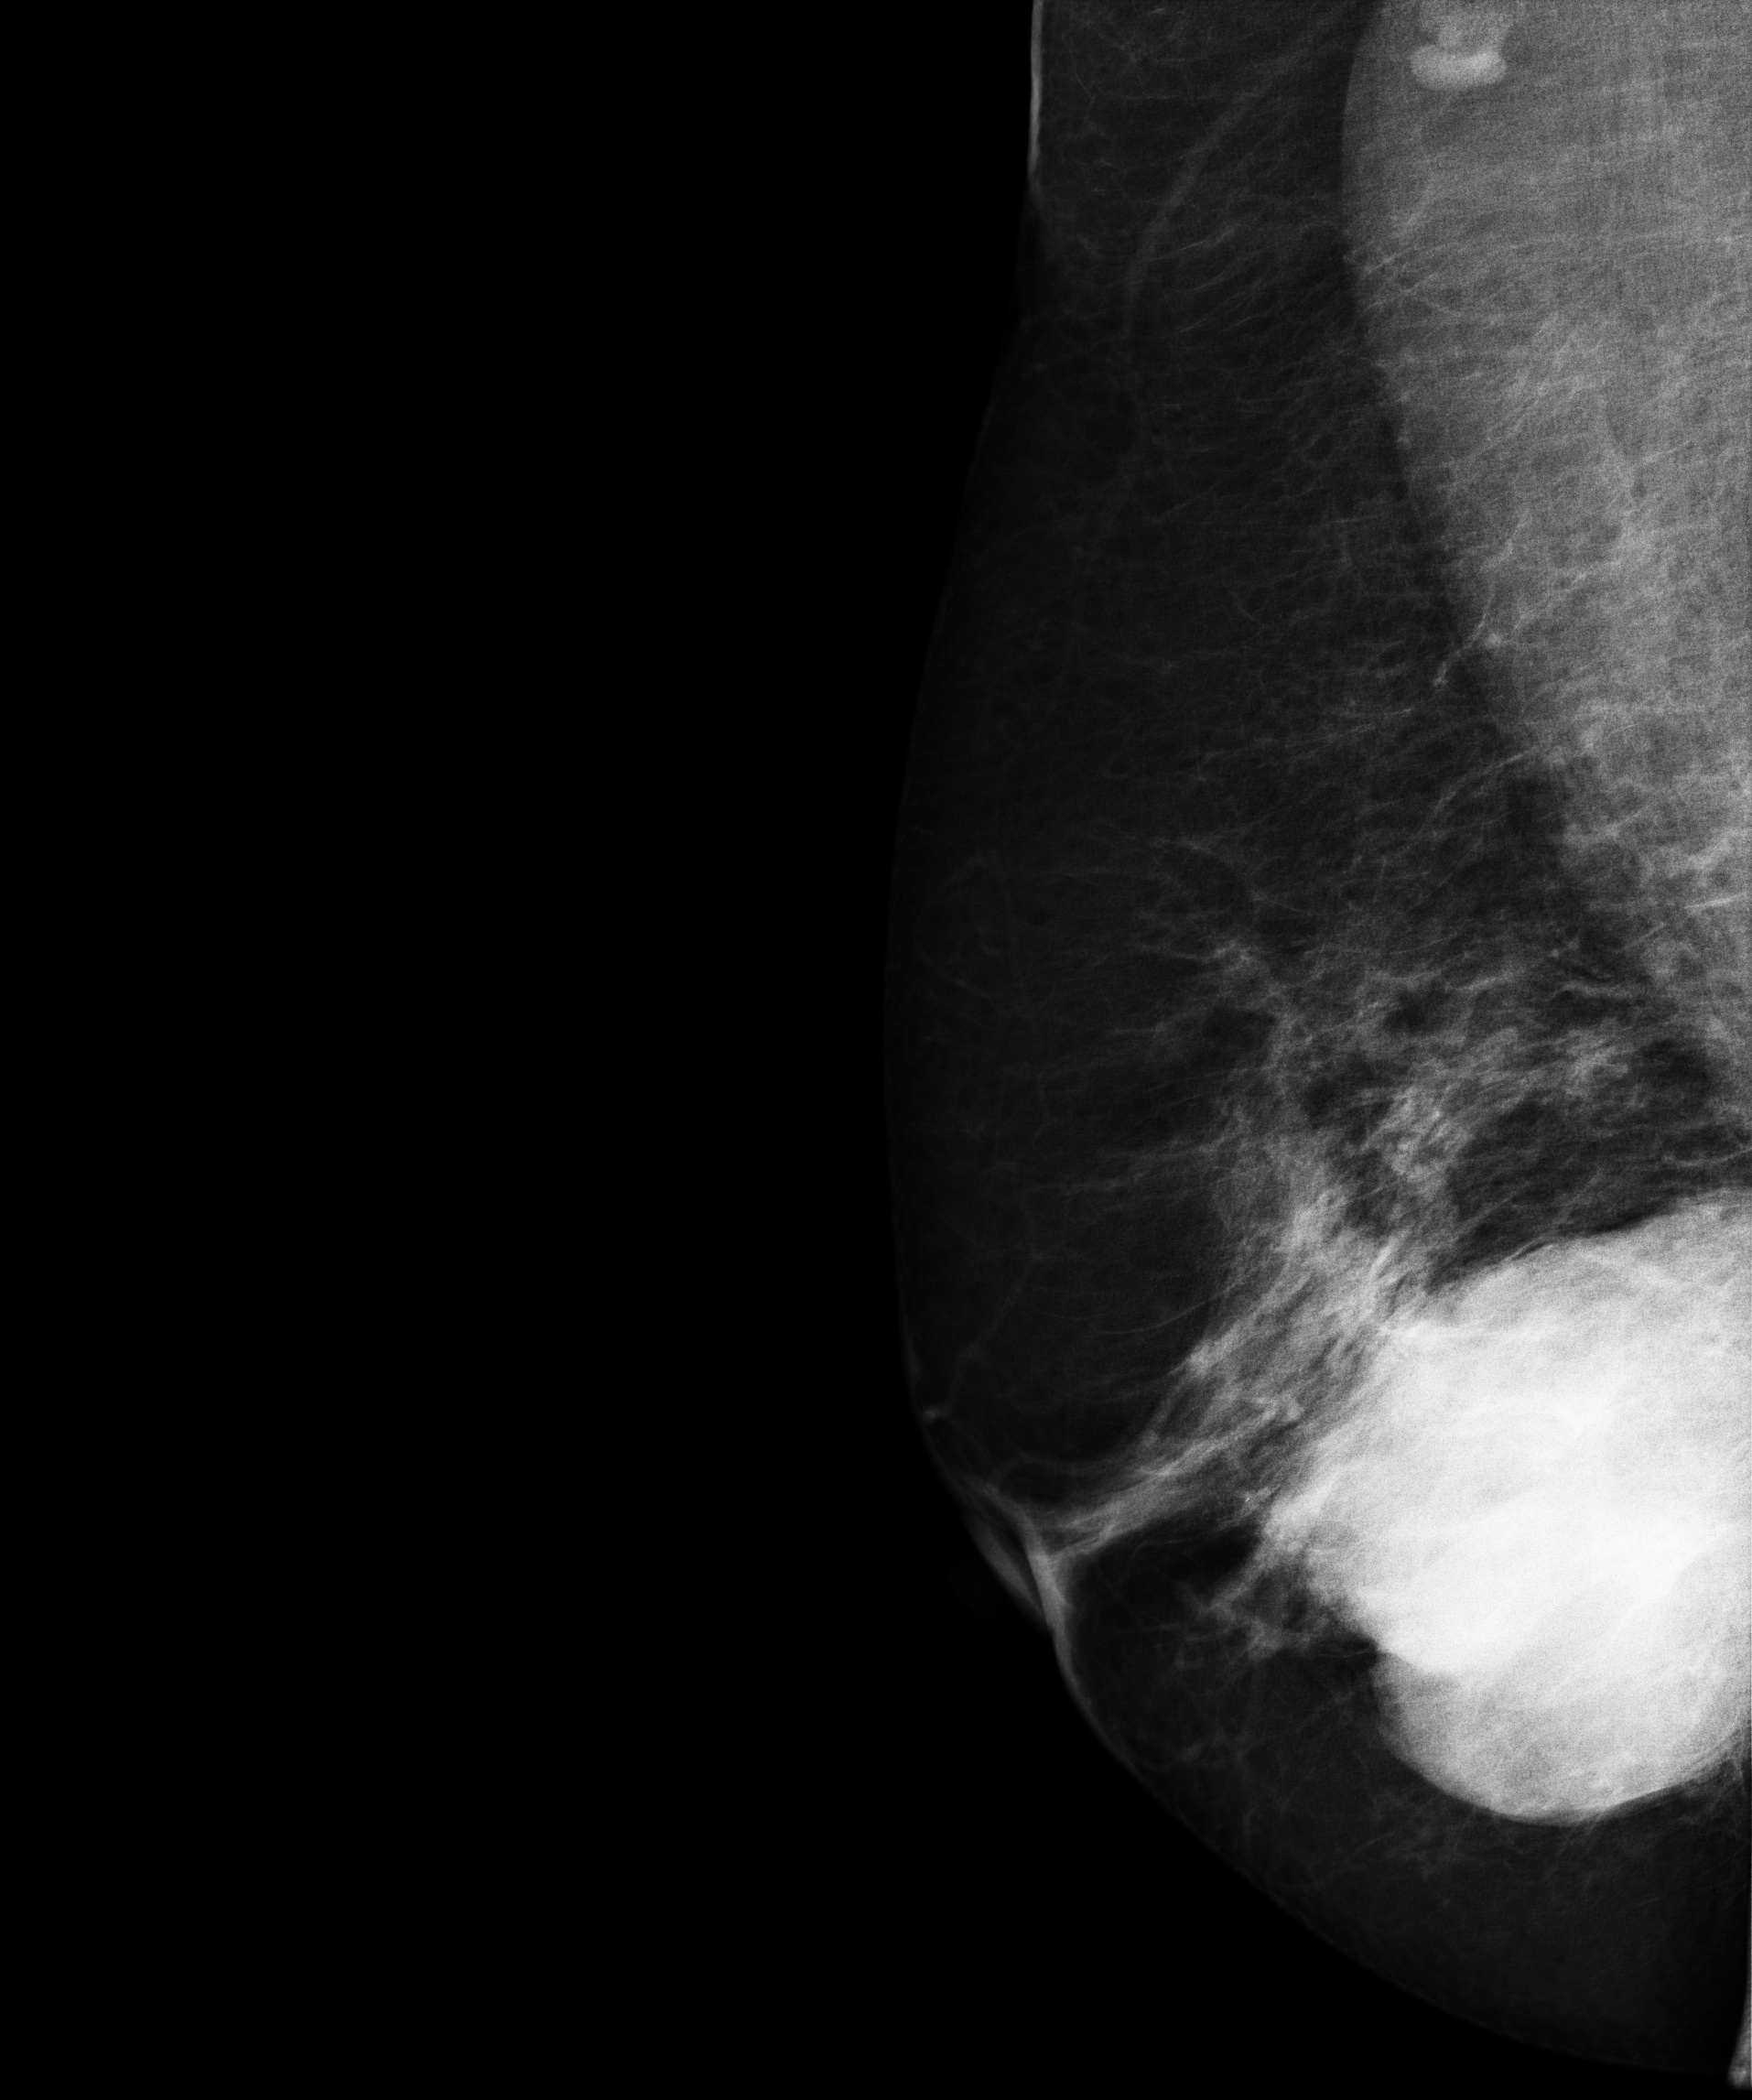
Right-breast mammogram, MLO. 50 y/o patient.
This breast has a mass, biopsy-confirmed benign.